Digital mammography. Left breast, medio-lateral oblique projection. 48-year-old patient.
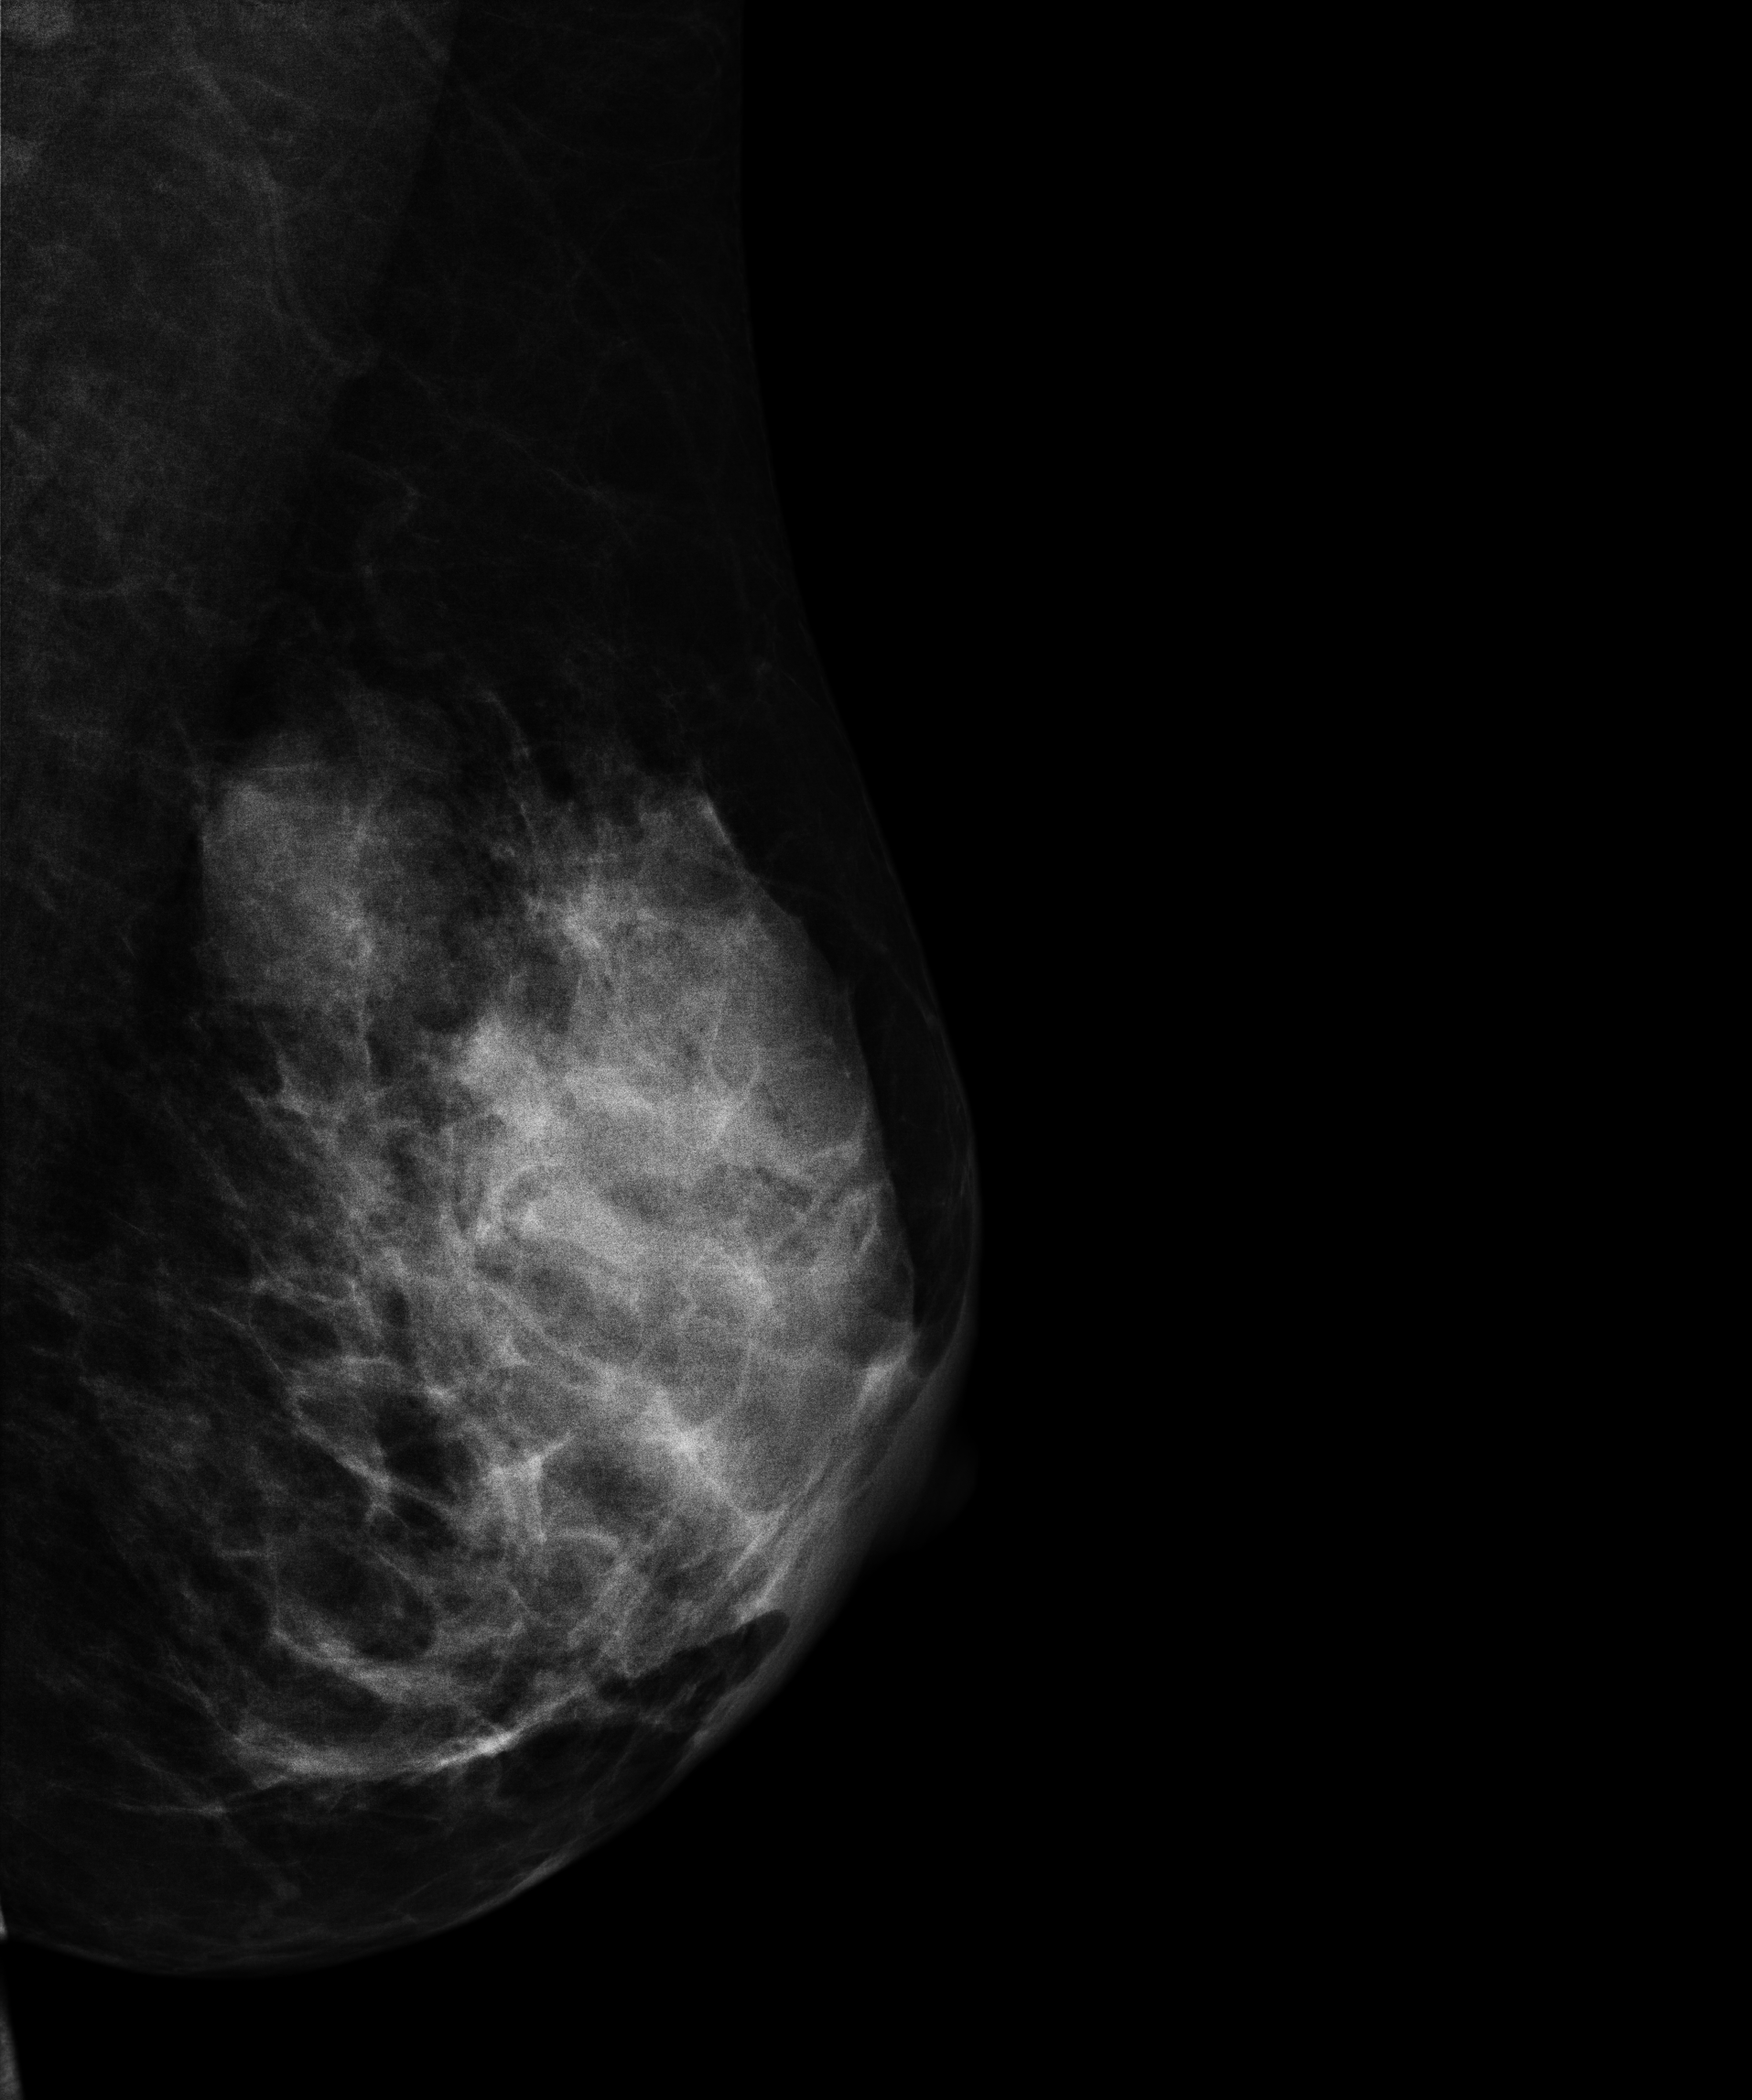
This breast has a mass, histologically confirmed malignant.